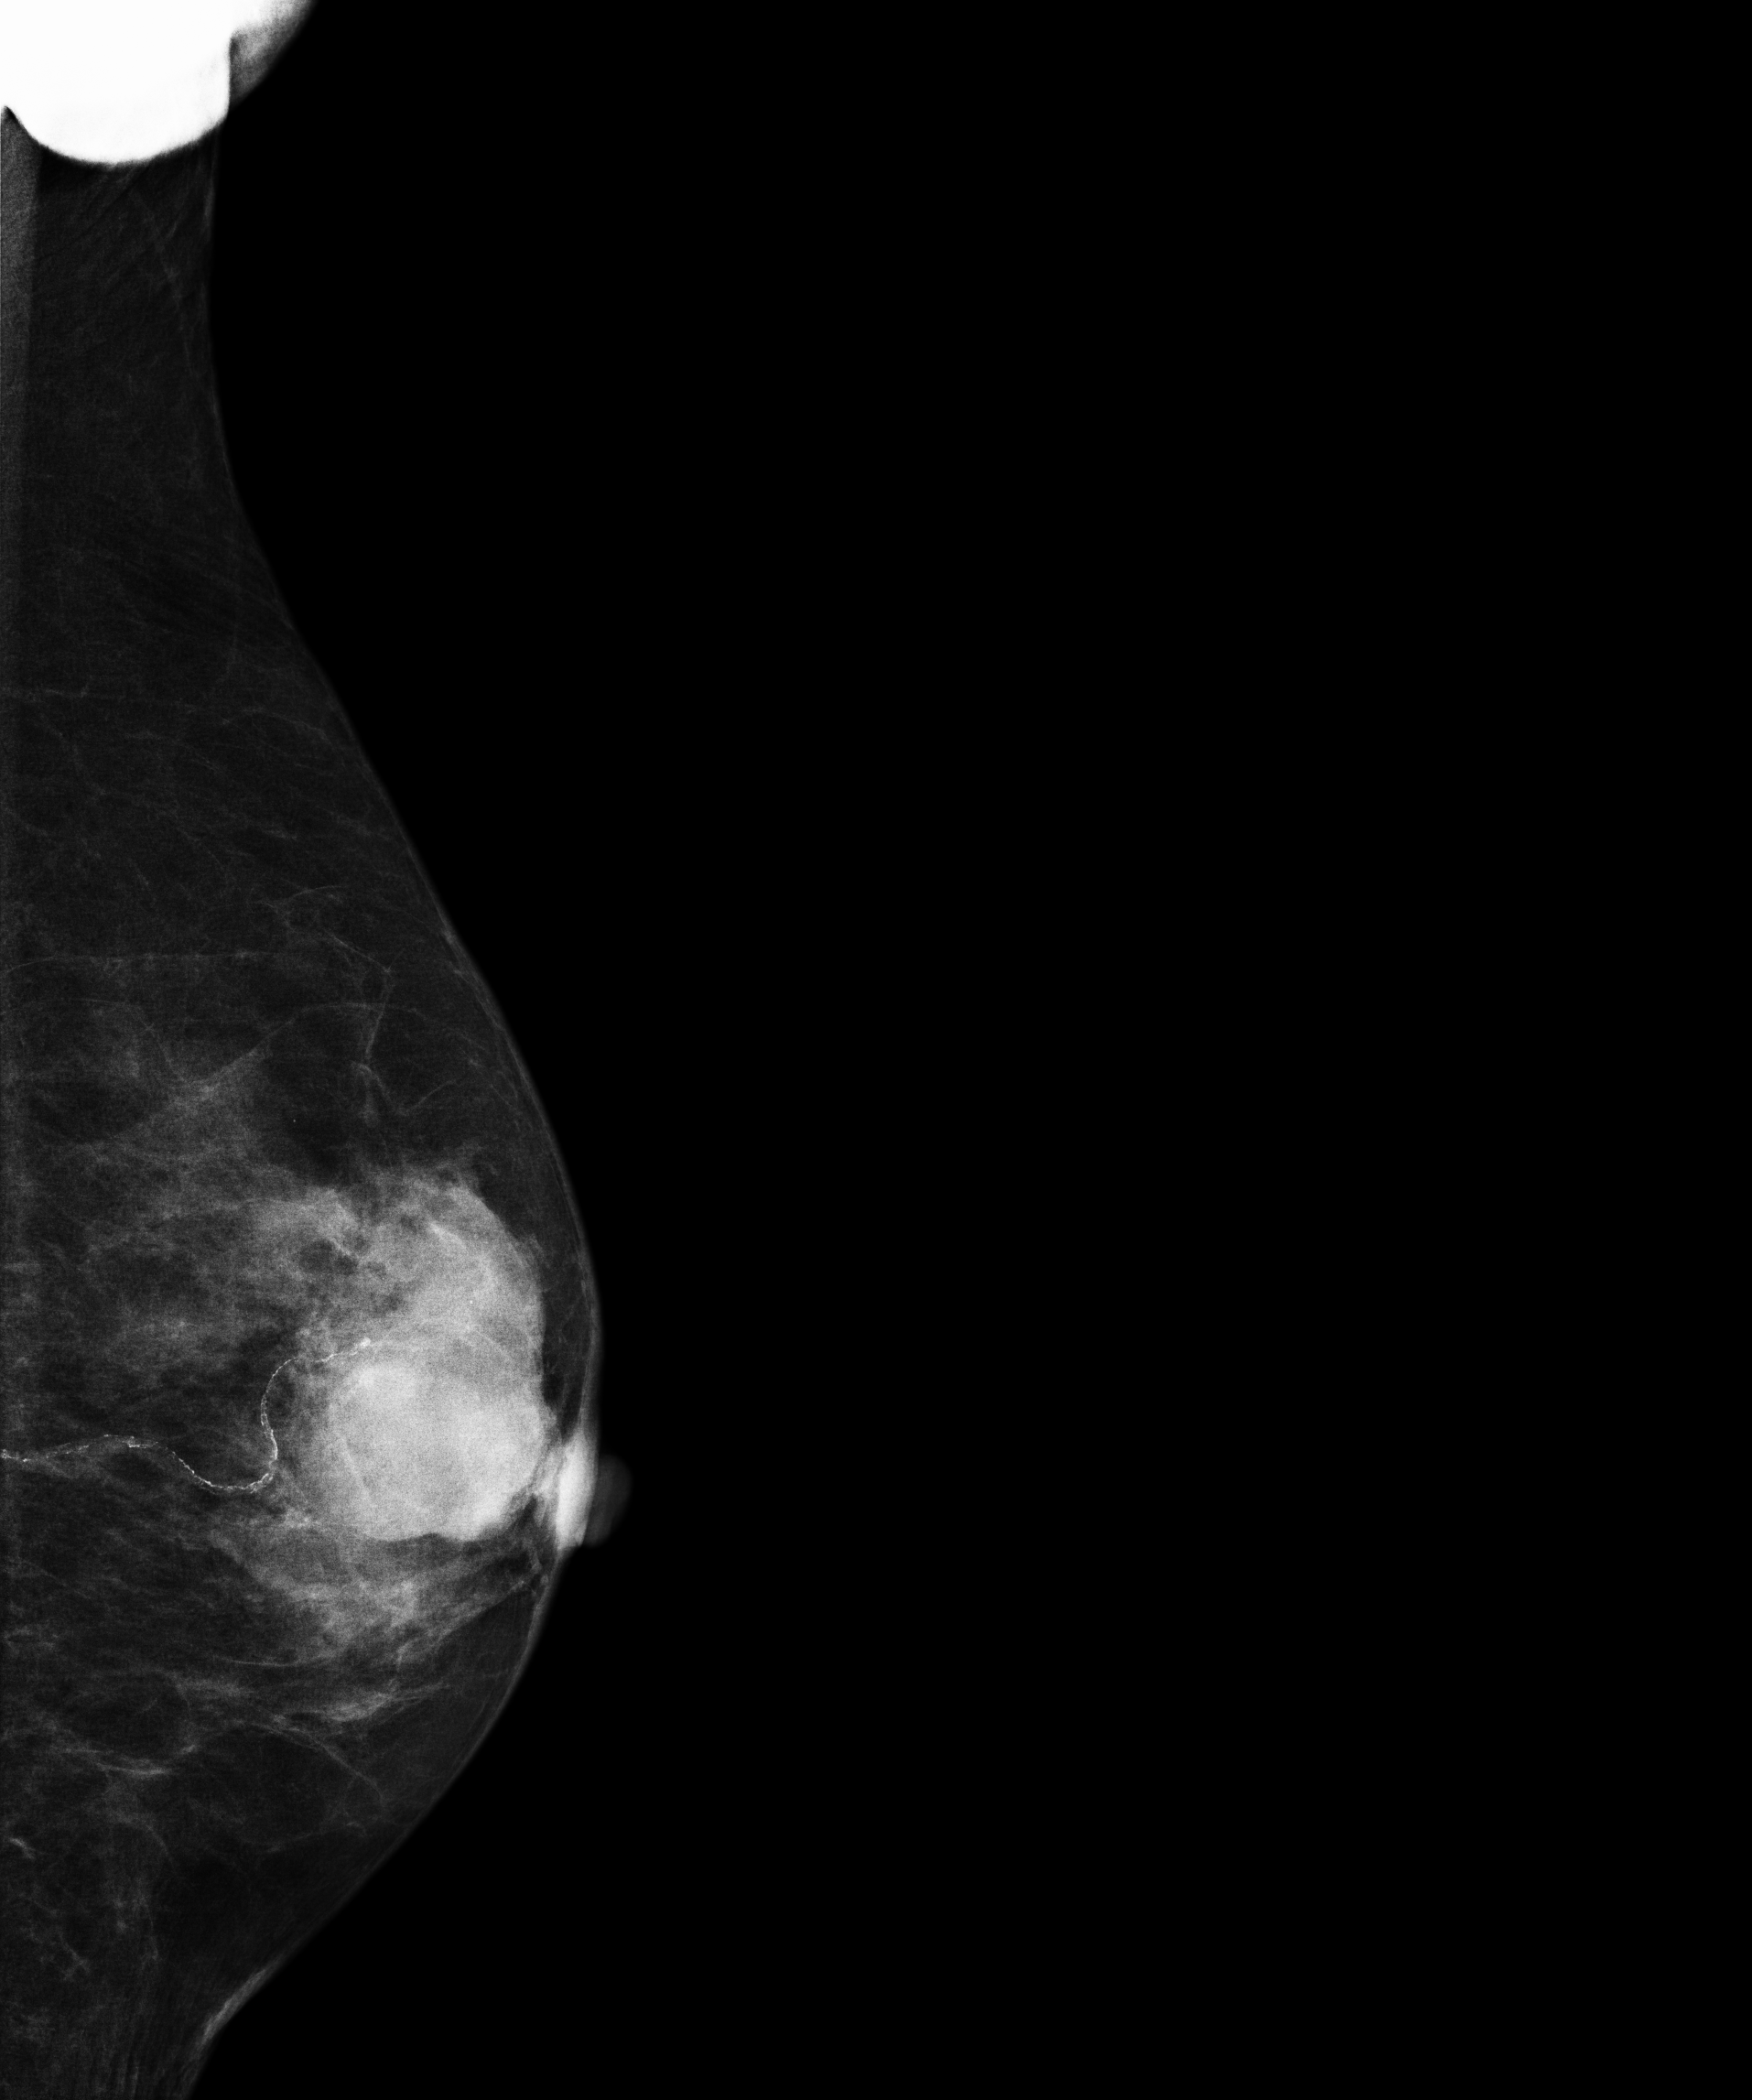
Mammogram, left breast, MLO view. Patient age 80.
This breast has a mass, histologically confirmed malignant.